MLO mammogram of the left breast. Patient age 46.
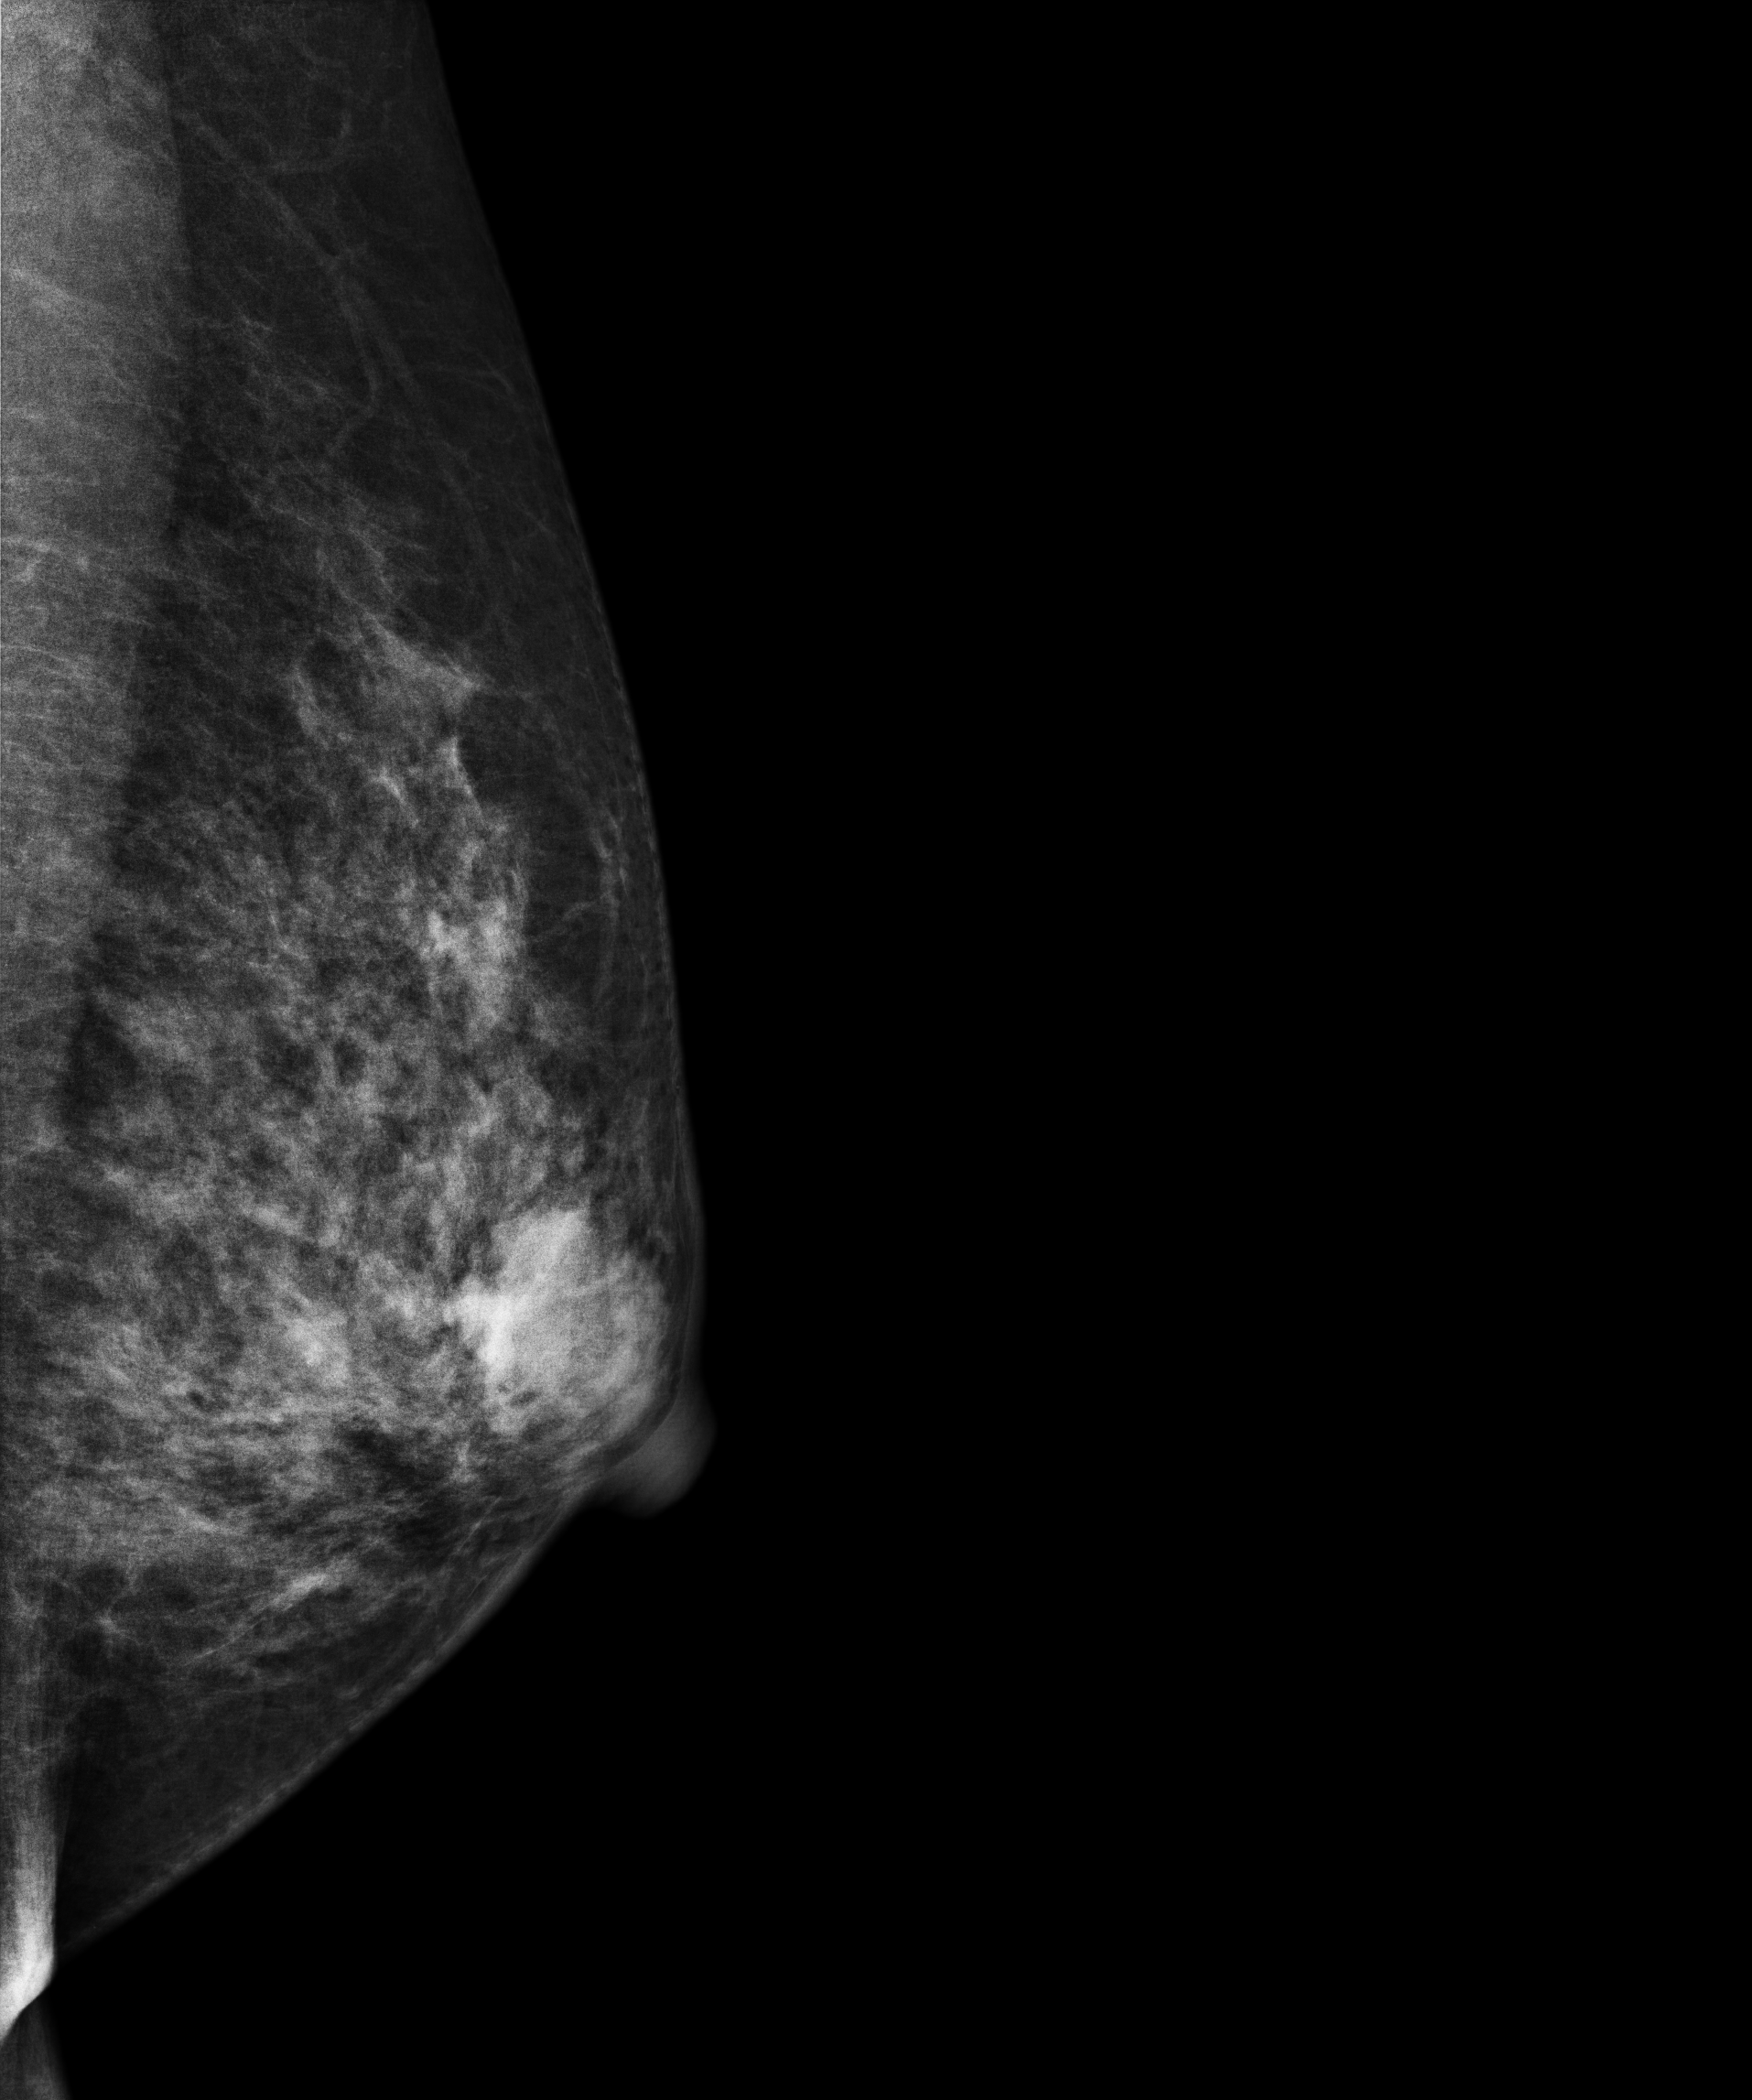
This breast has a mass, pathology-confirmed malignant.